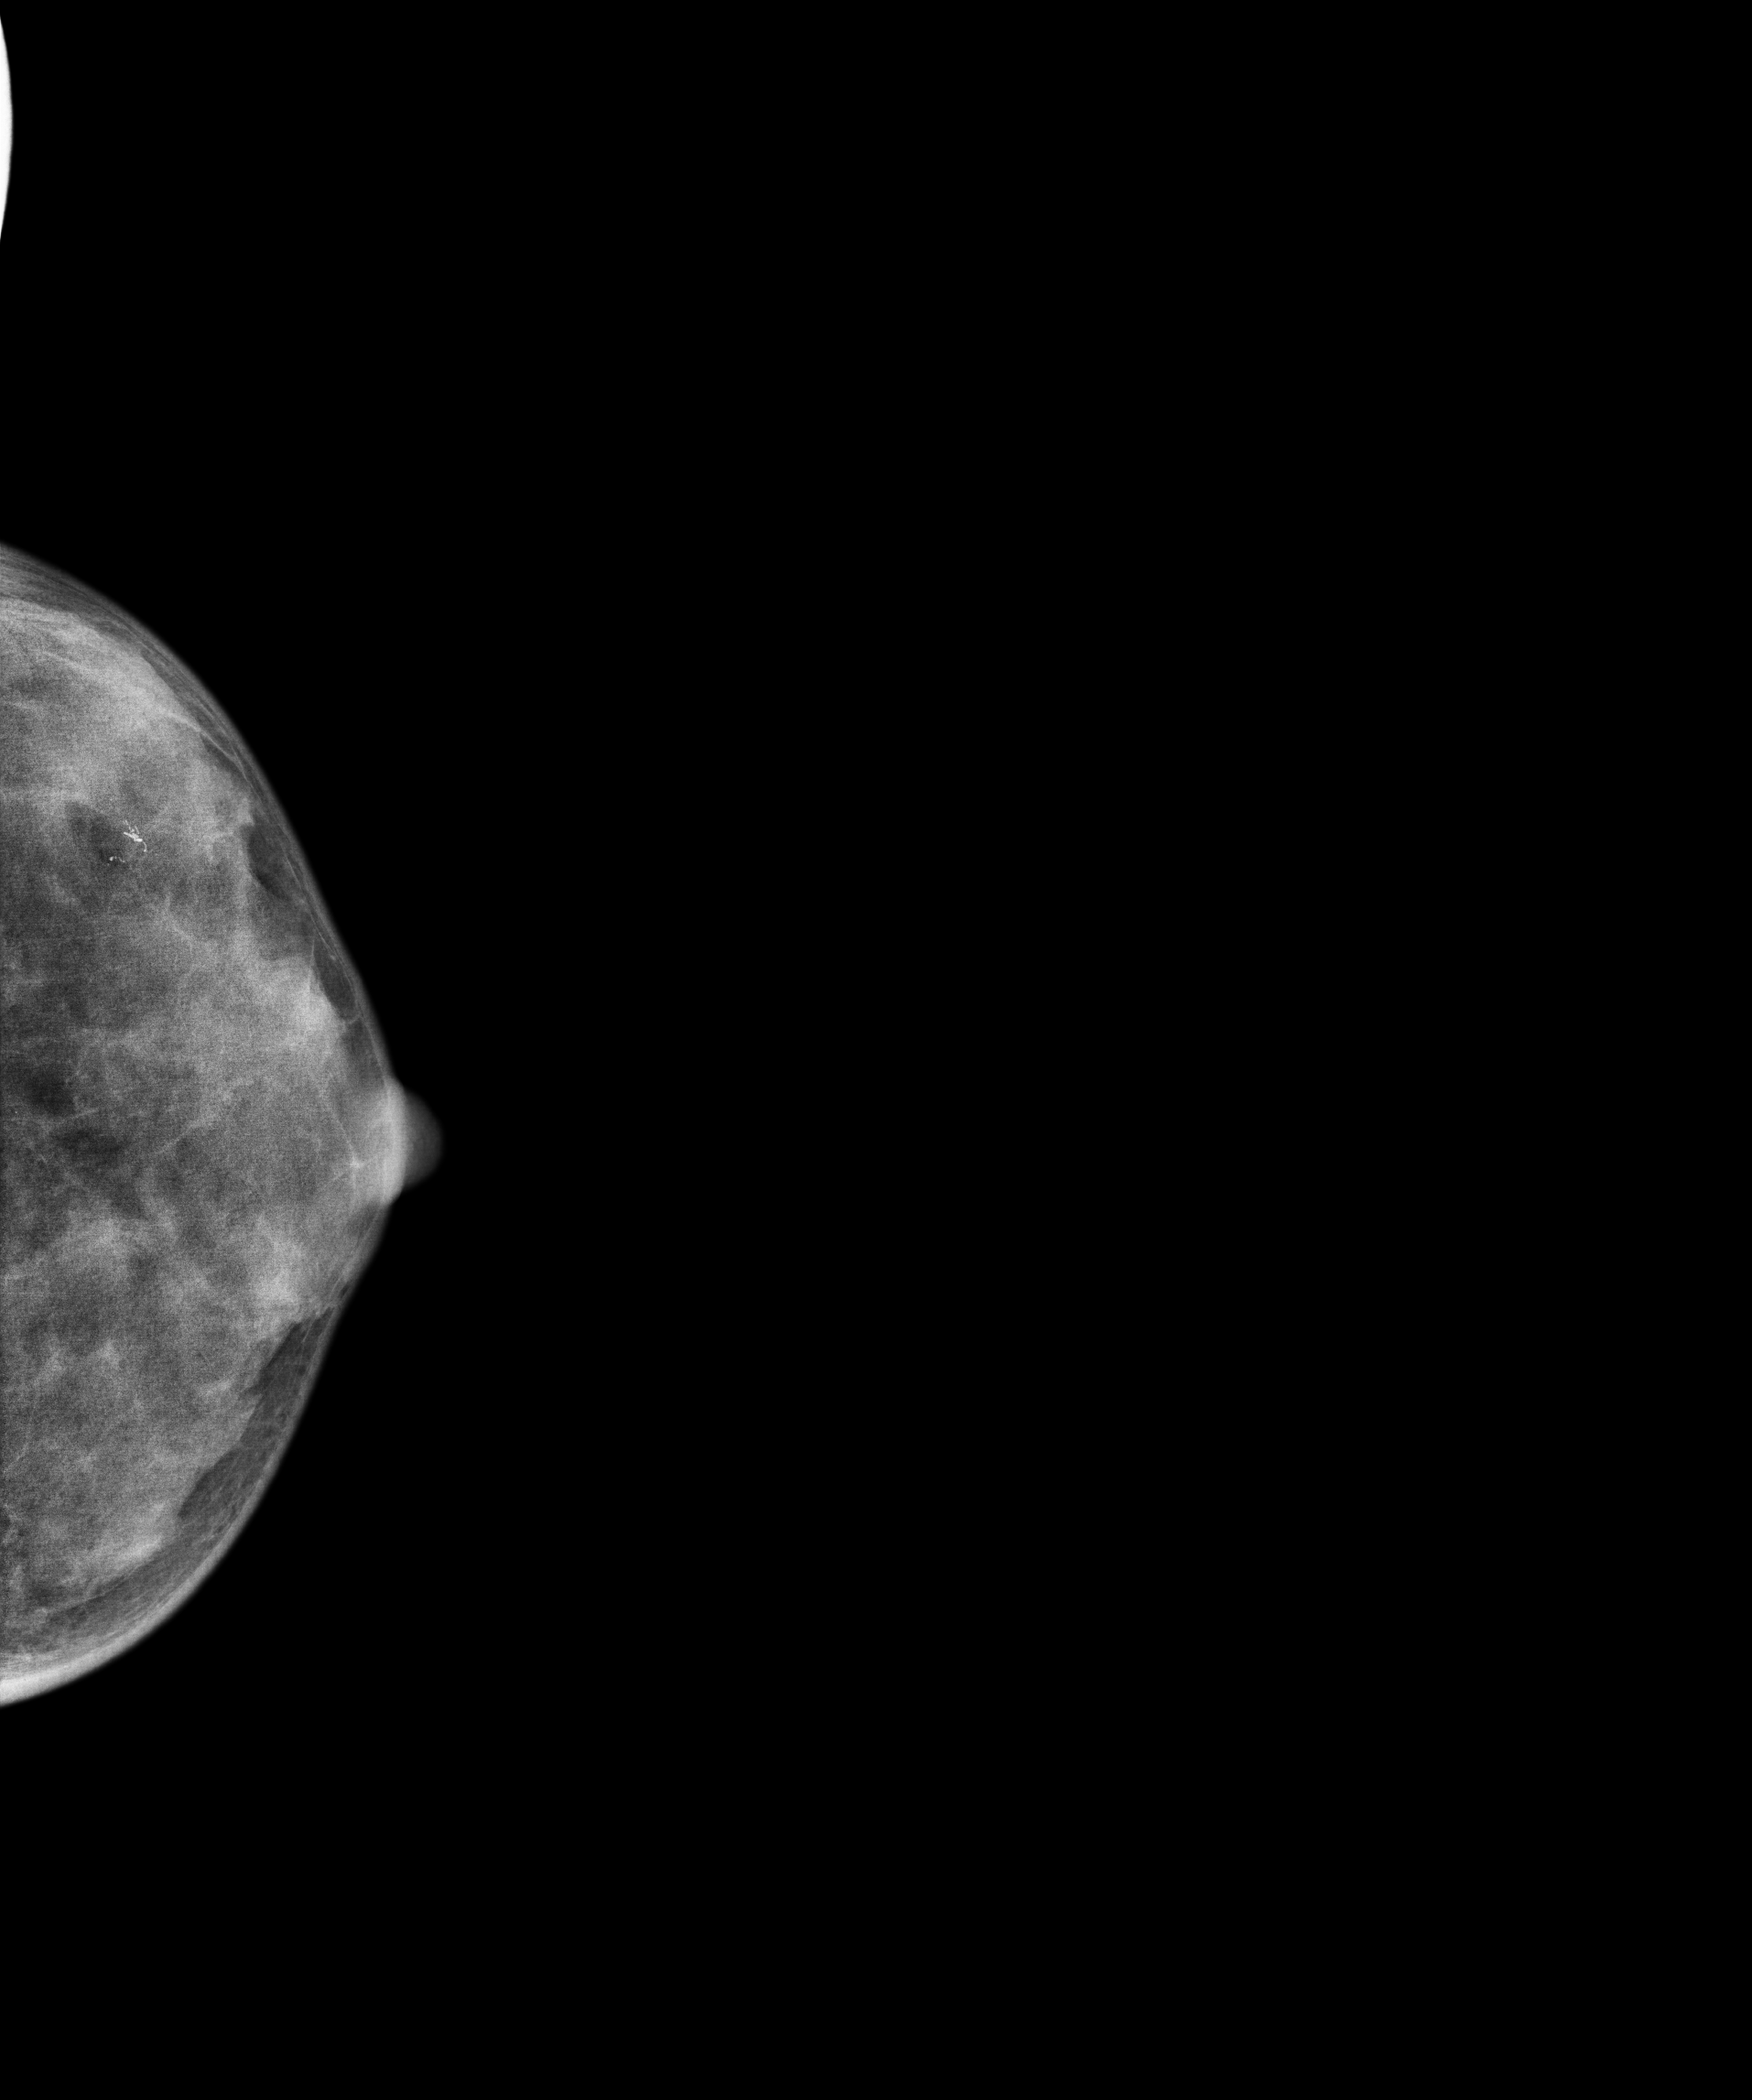
CC mammogram of the left breast. Patient age 38.
This breast has calcifications, pathology-confirmed malignant.